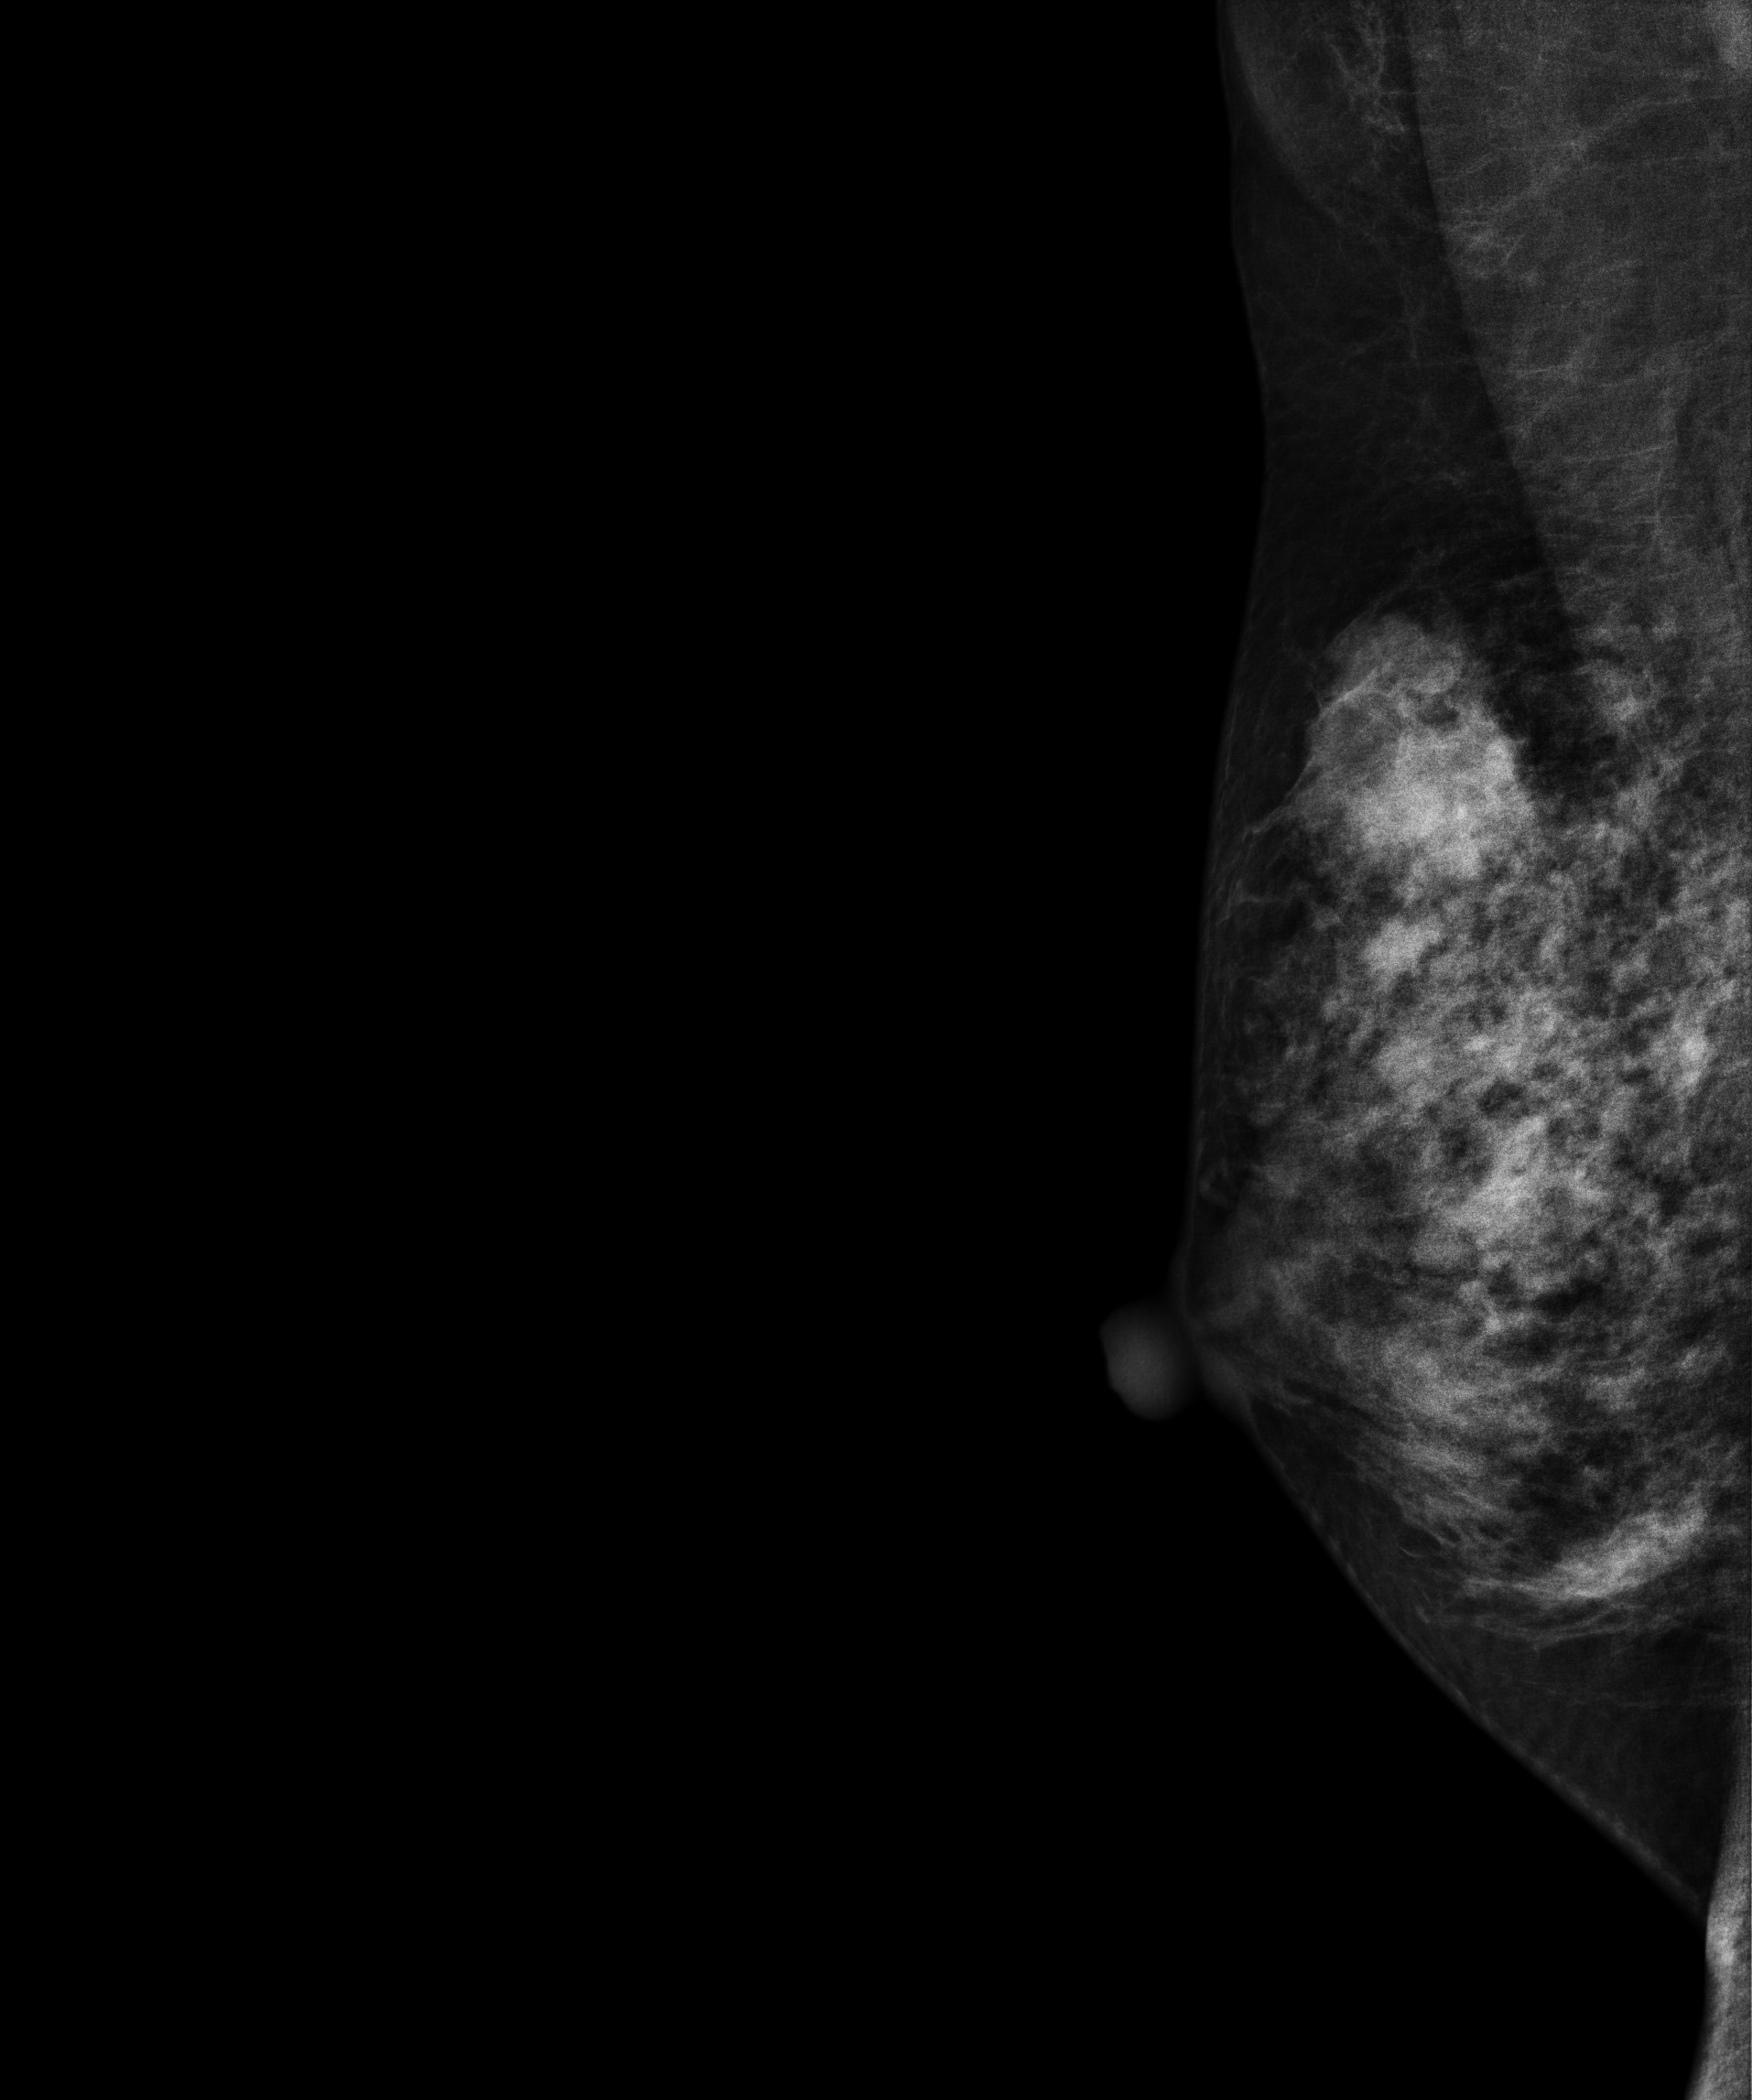
Digital mammography. Right breast, MLO projection. 38-year-old patient.
This breast has a mass, biopsy-proven malignant. Molecular subtype: luminal A.